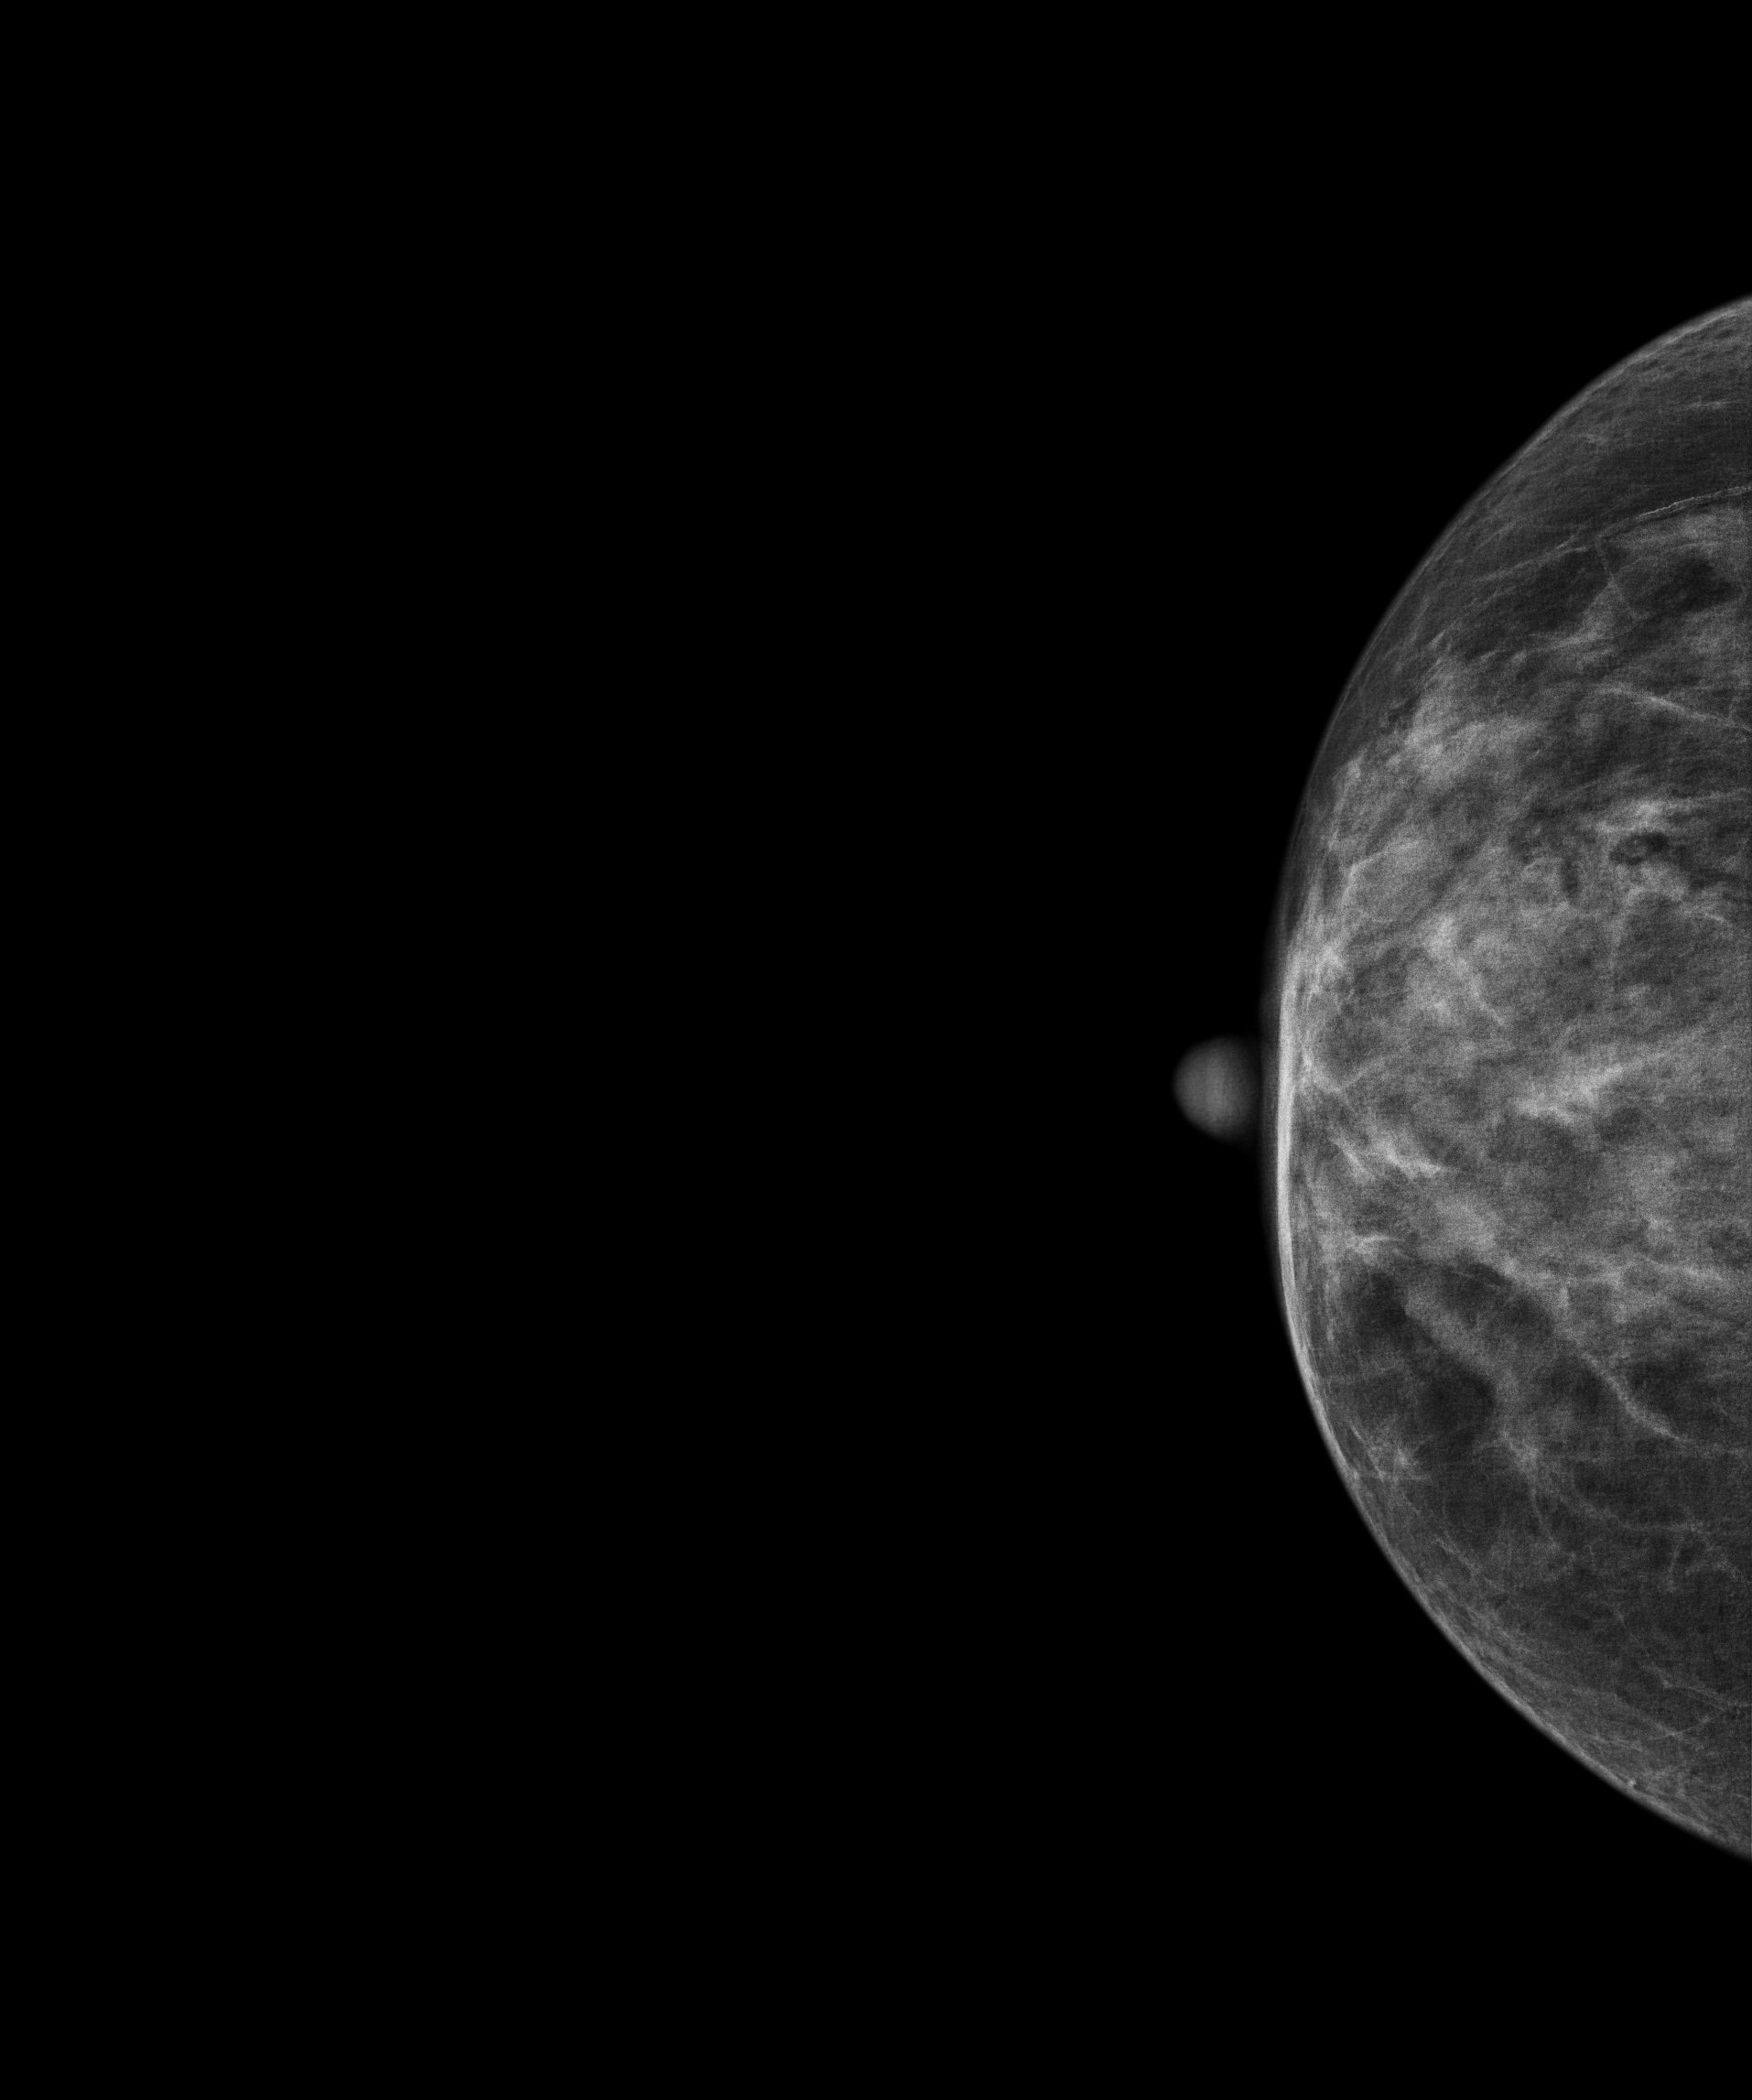
Mammogram — right cranio-caudal. 58-year-old patient.
Contralateral breast — no documented abnormality on this side.